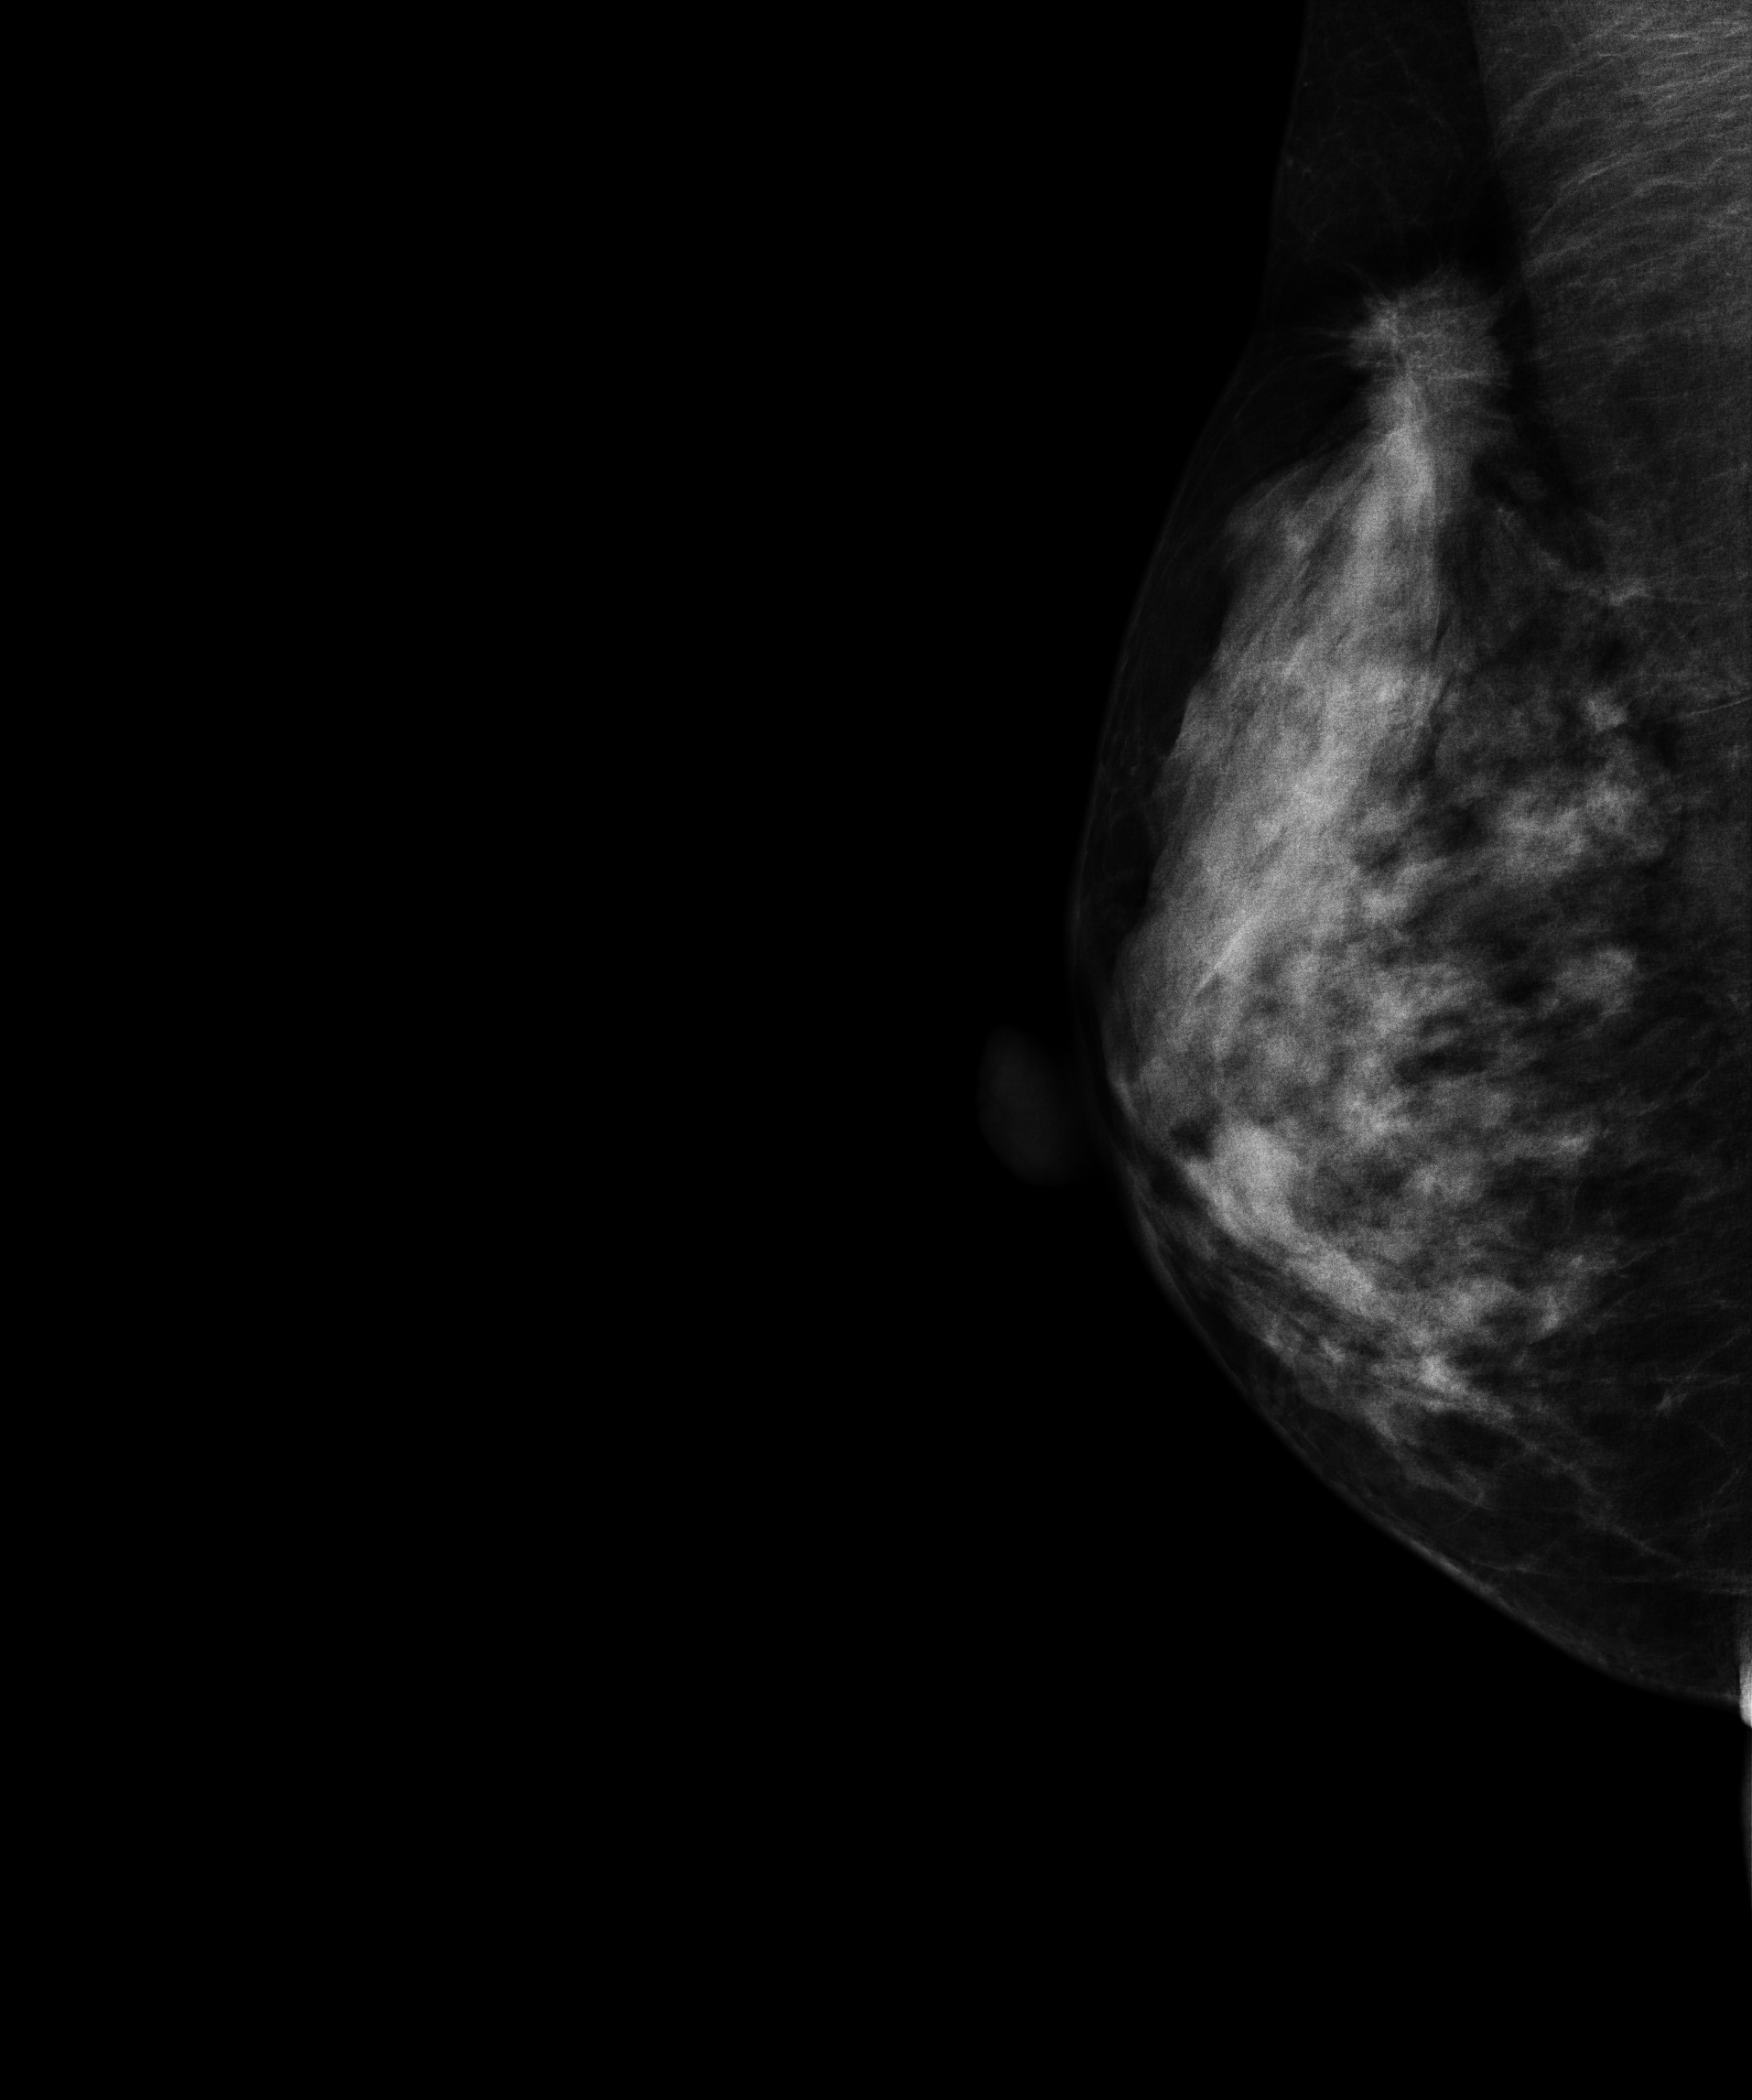
Mammogram, right breast, medio-lateral oblique view. 46 y/o patient.
This breast has a mass, histologically confirmed malignant. Molecular subtype: luminal A.